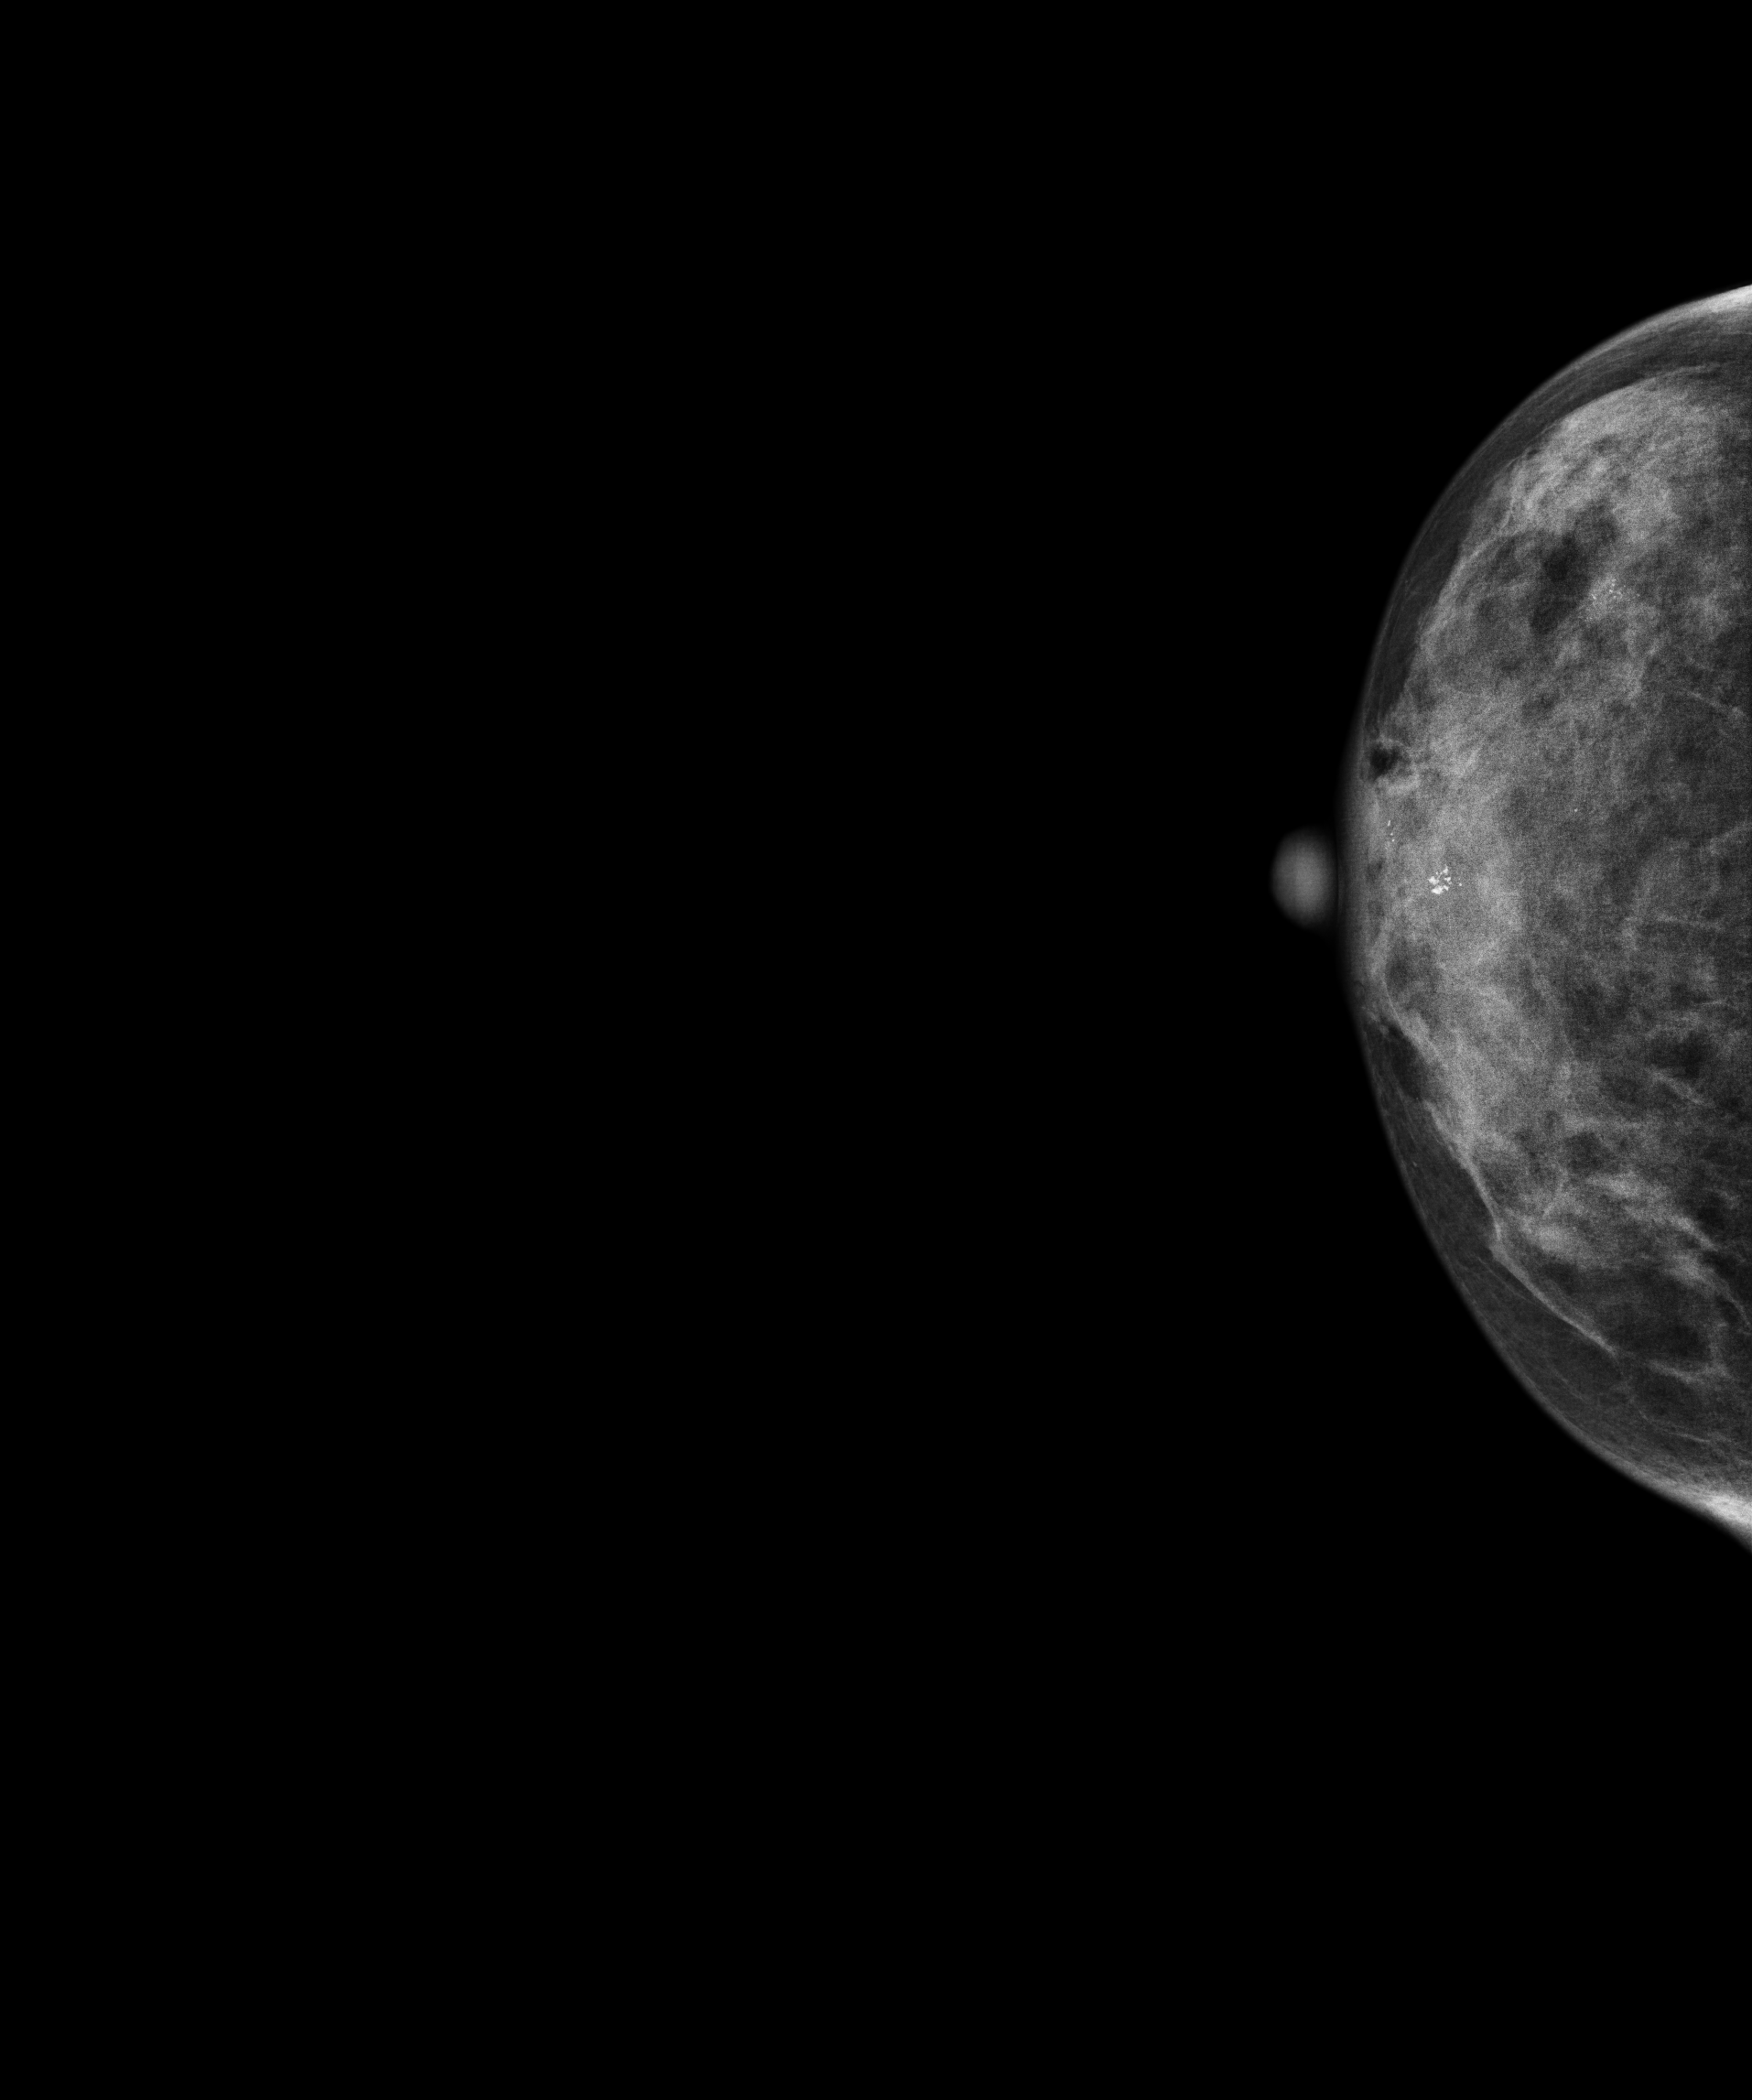
CC mammogram of the right breast. 46-year-old patient.
This breast has a mass and calcifications, biopsy-confirmed malignant.